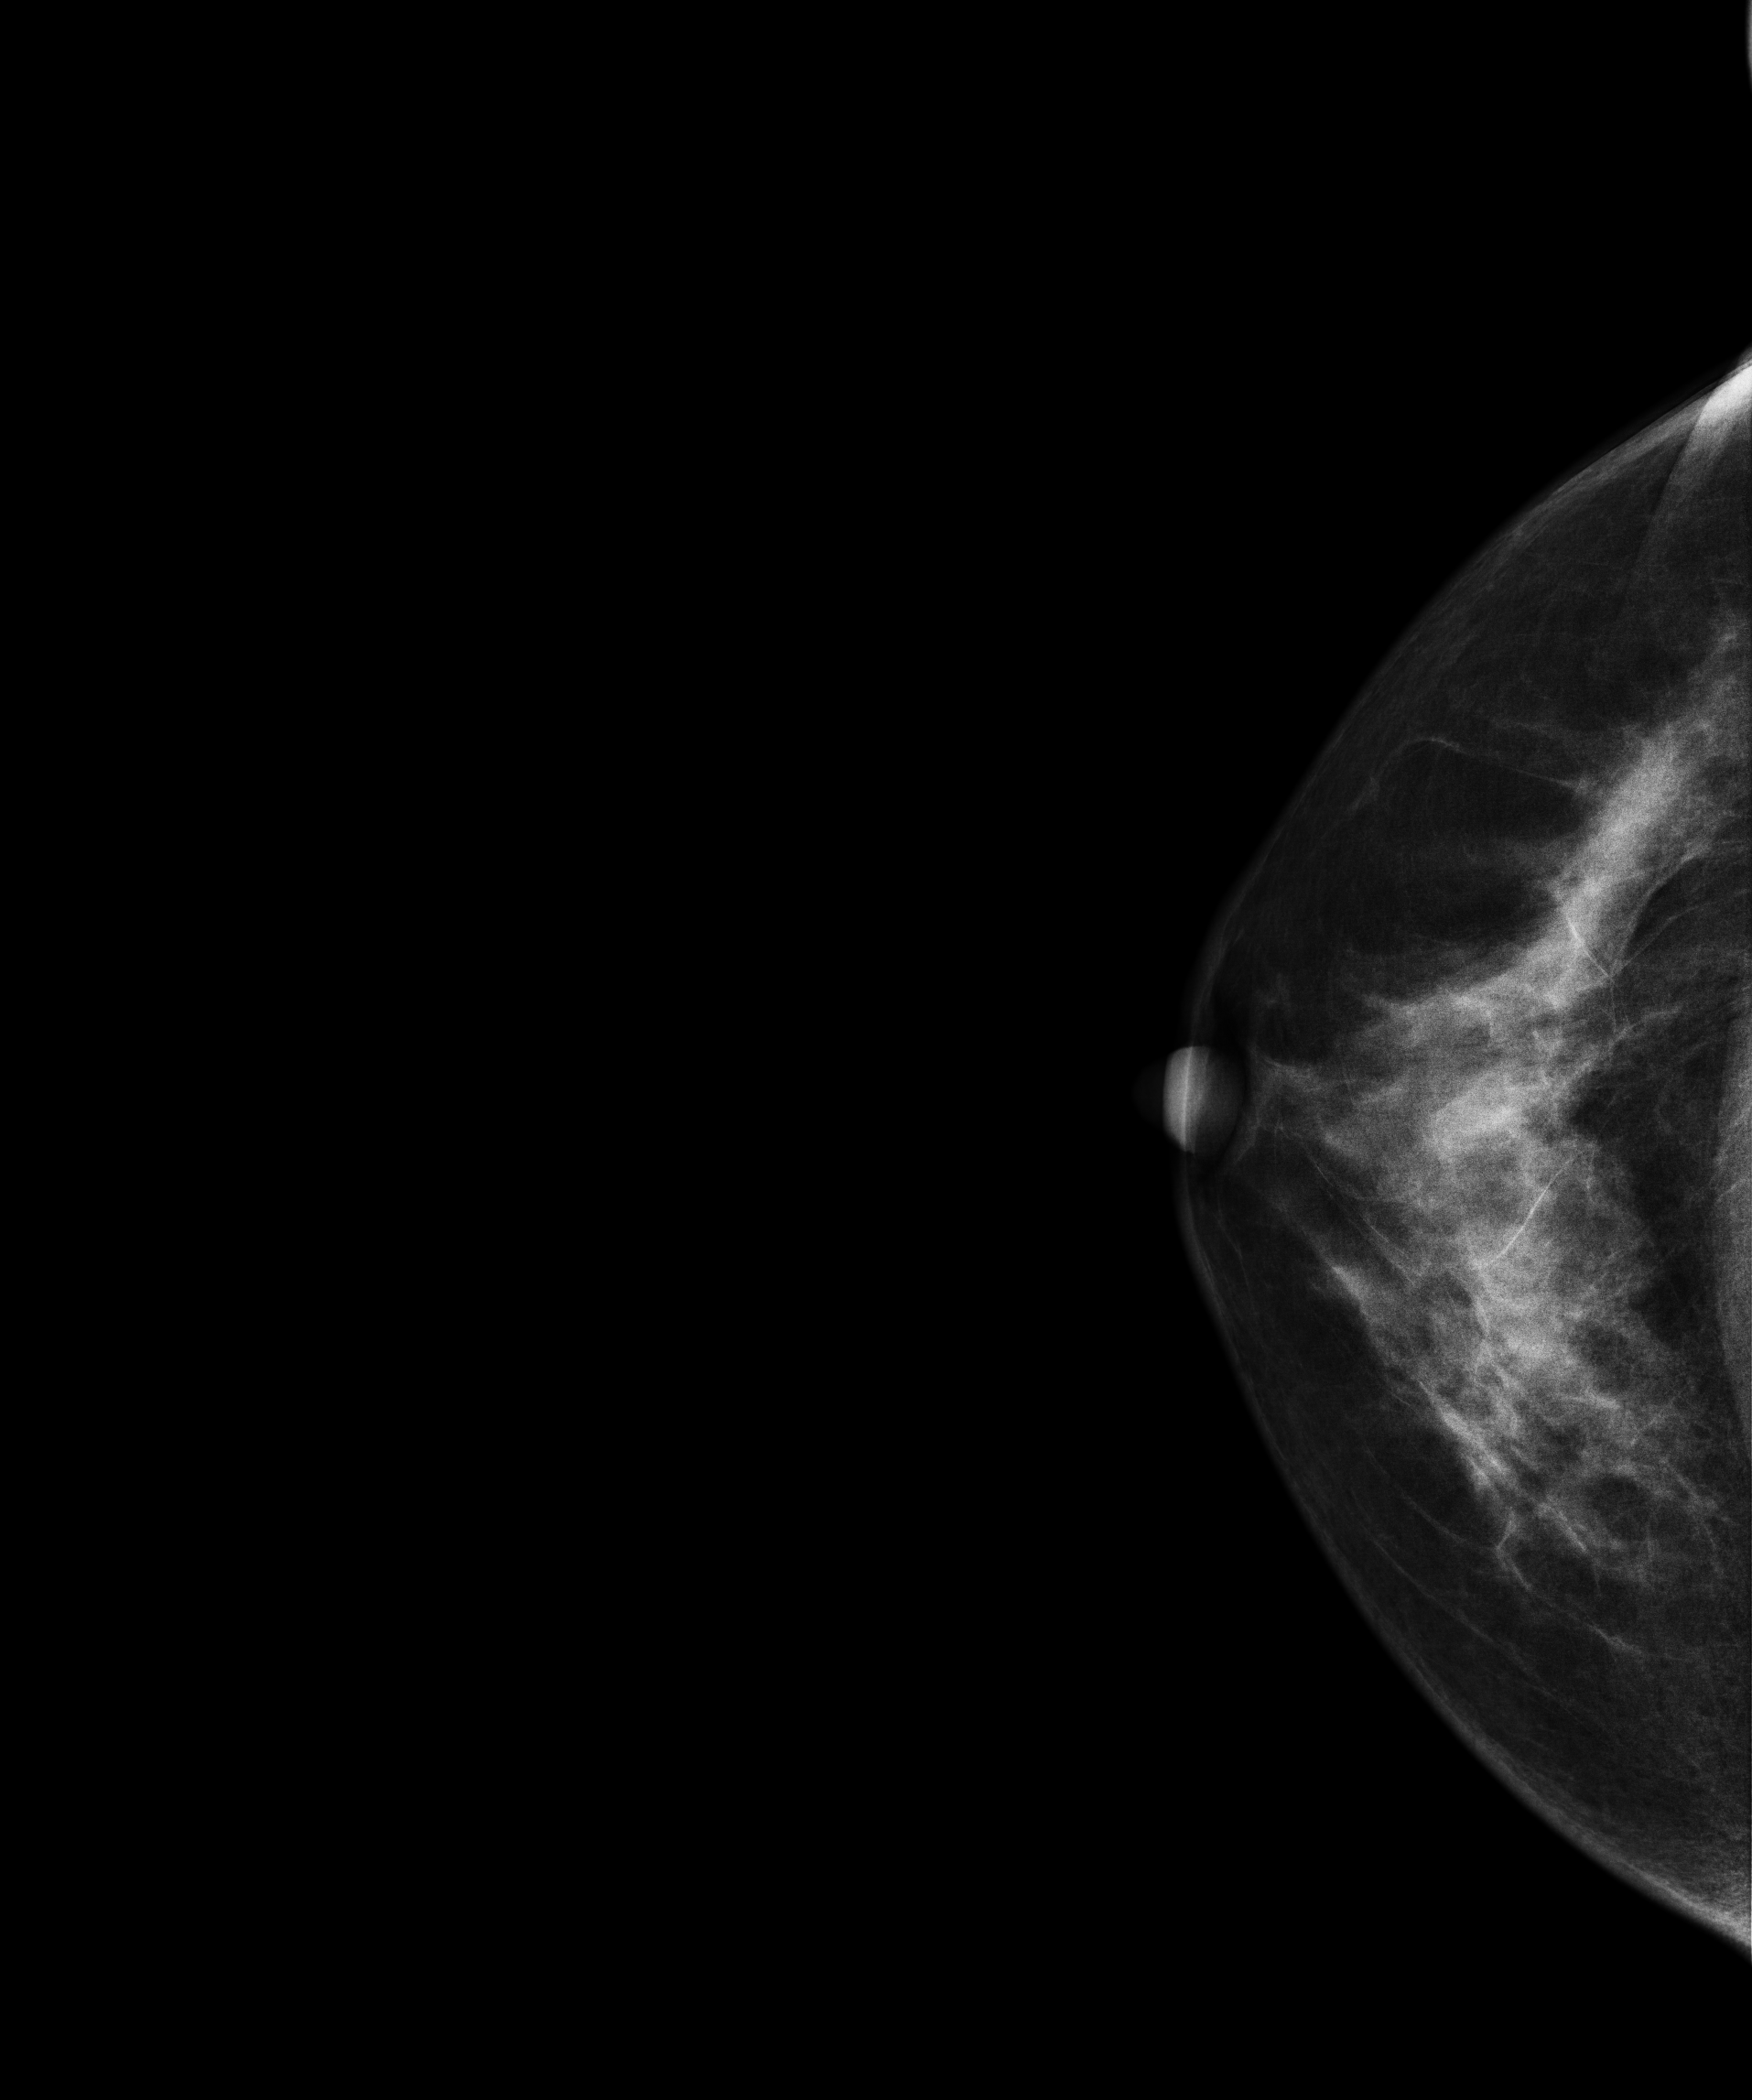
Mammogram, right breast, CC view. 58 y/o patient.
Contralateral breast — no documented abnormality on this side.